Digital mammography. Left breast, MLO projection. 61-year-old patient.
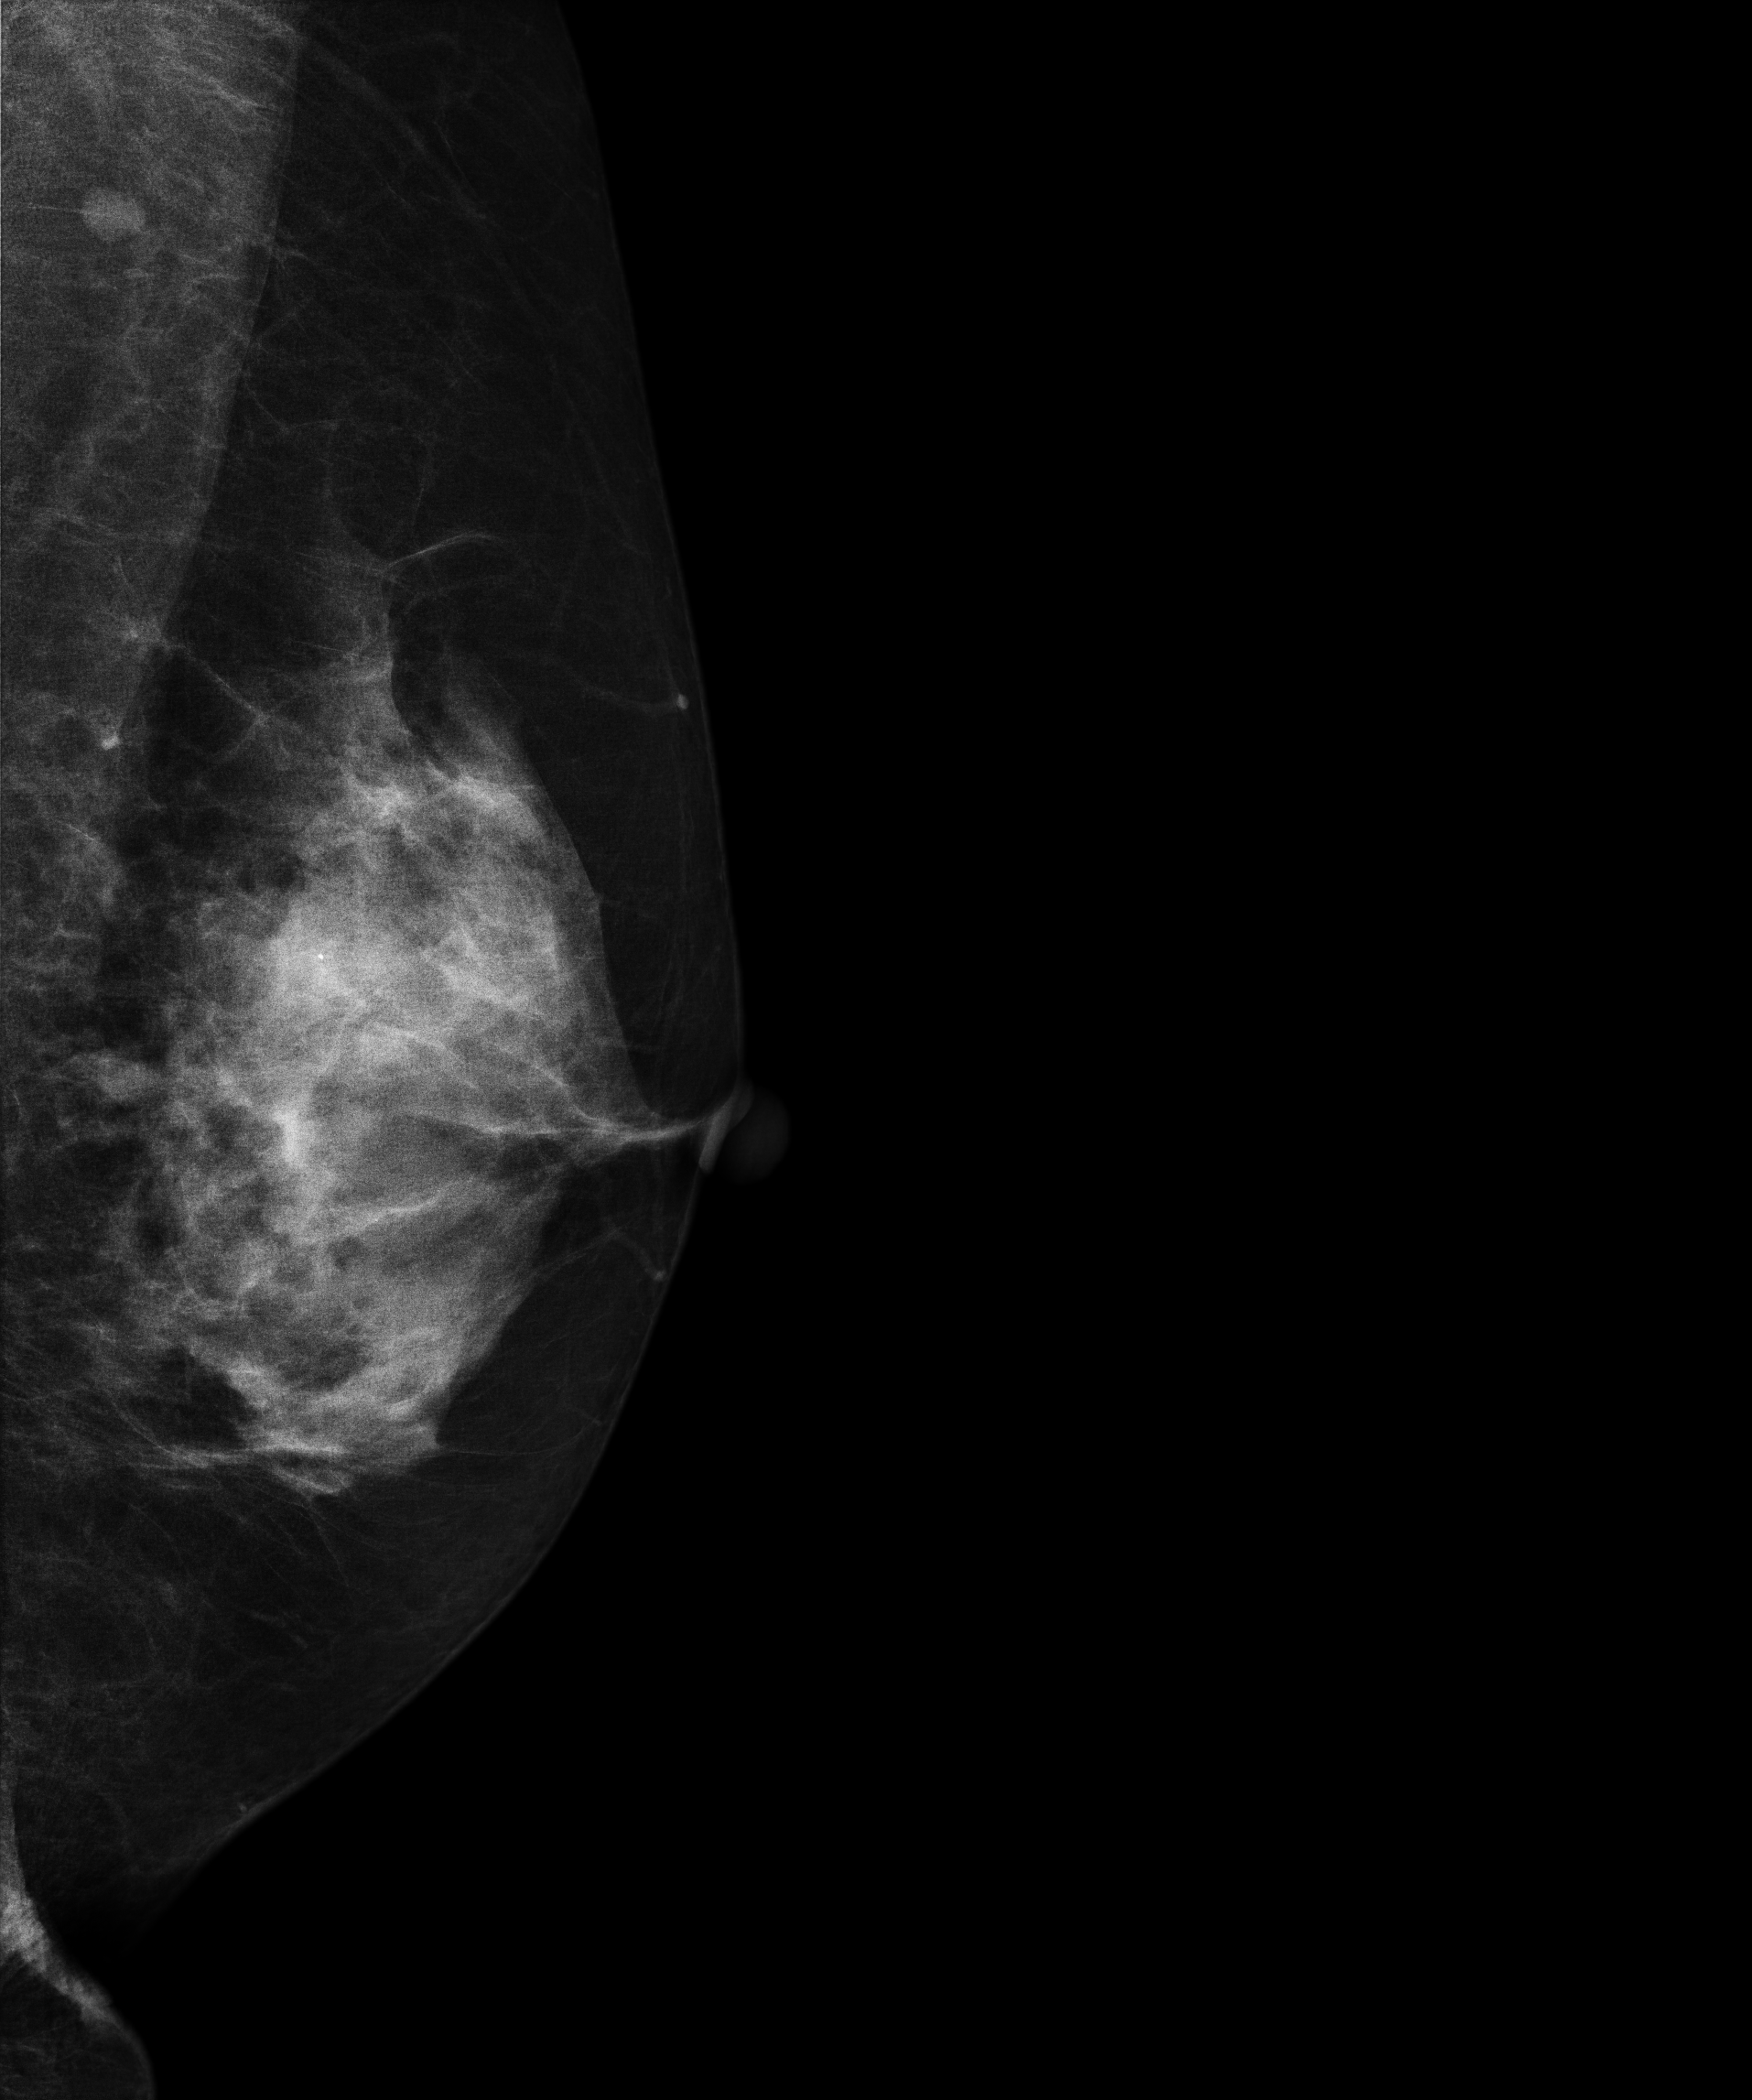
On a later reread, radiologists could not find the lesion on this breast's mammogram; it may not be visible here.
This breast has a mass and calcifications, histologically confirmed malignant.